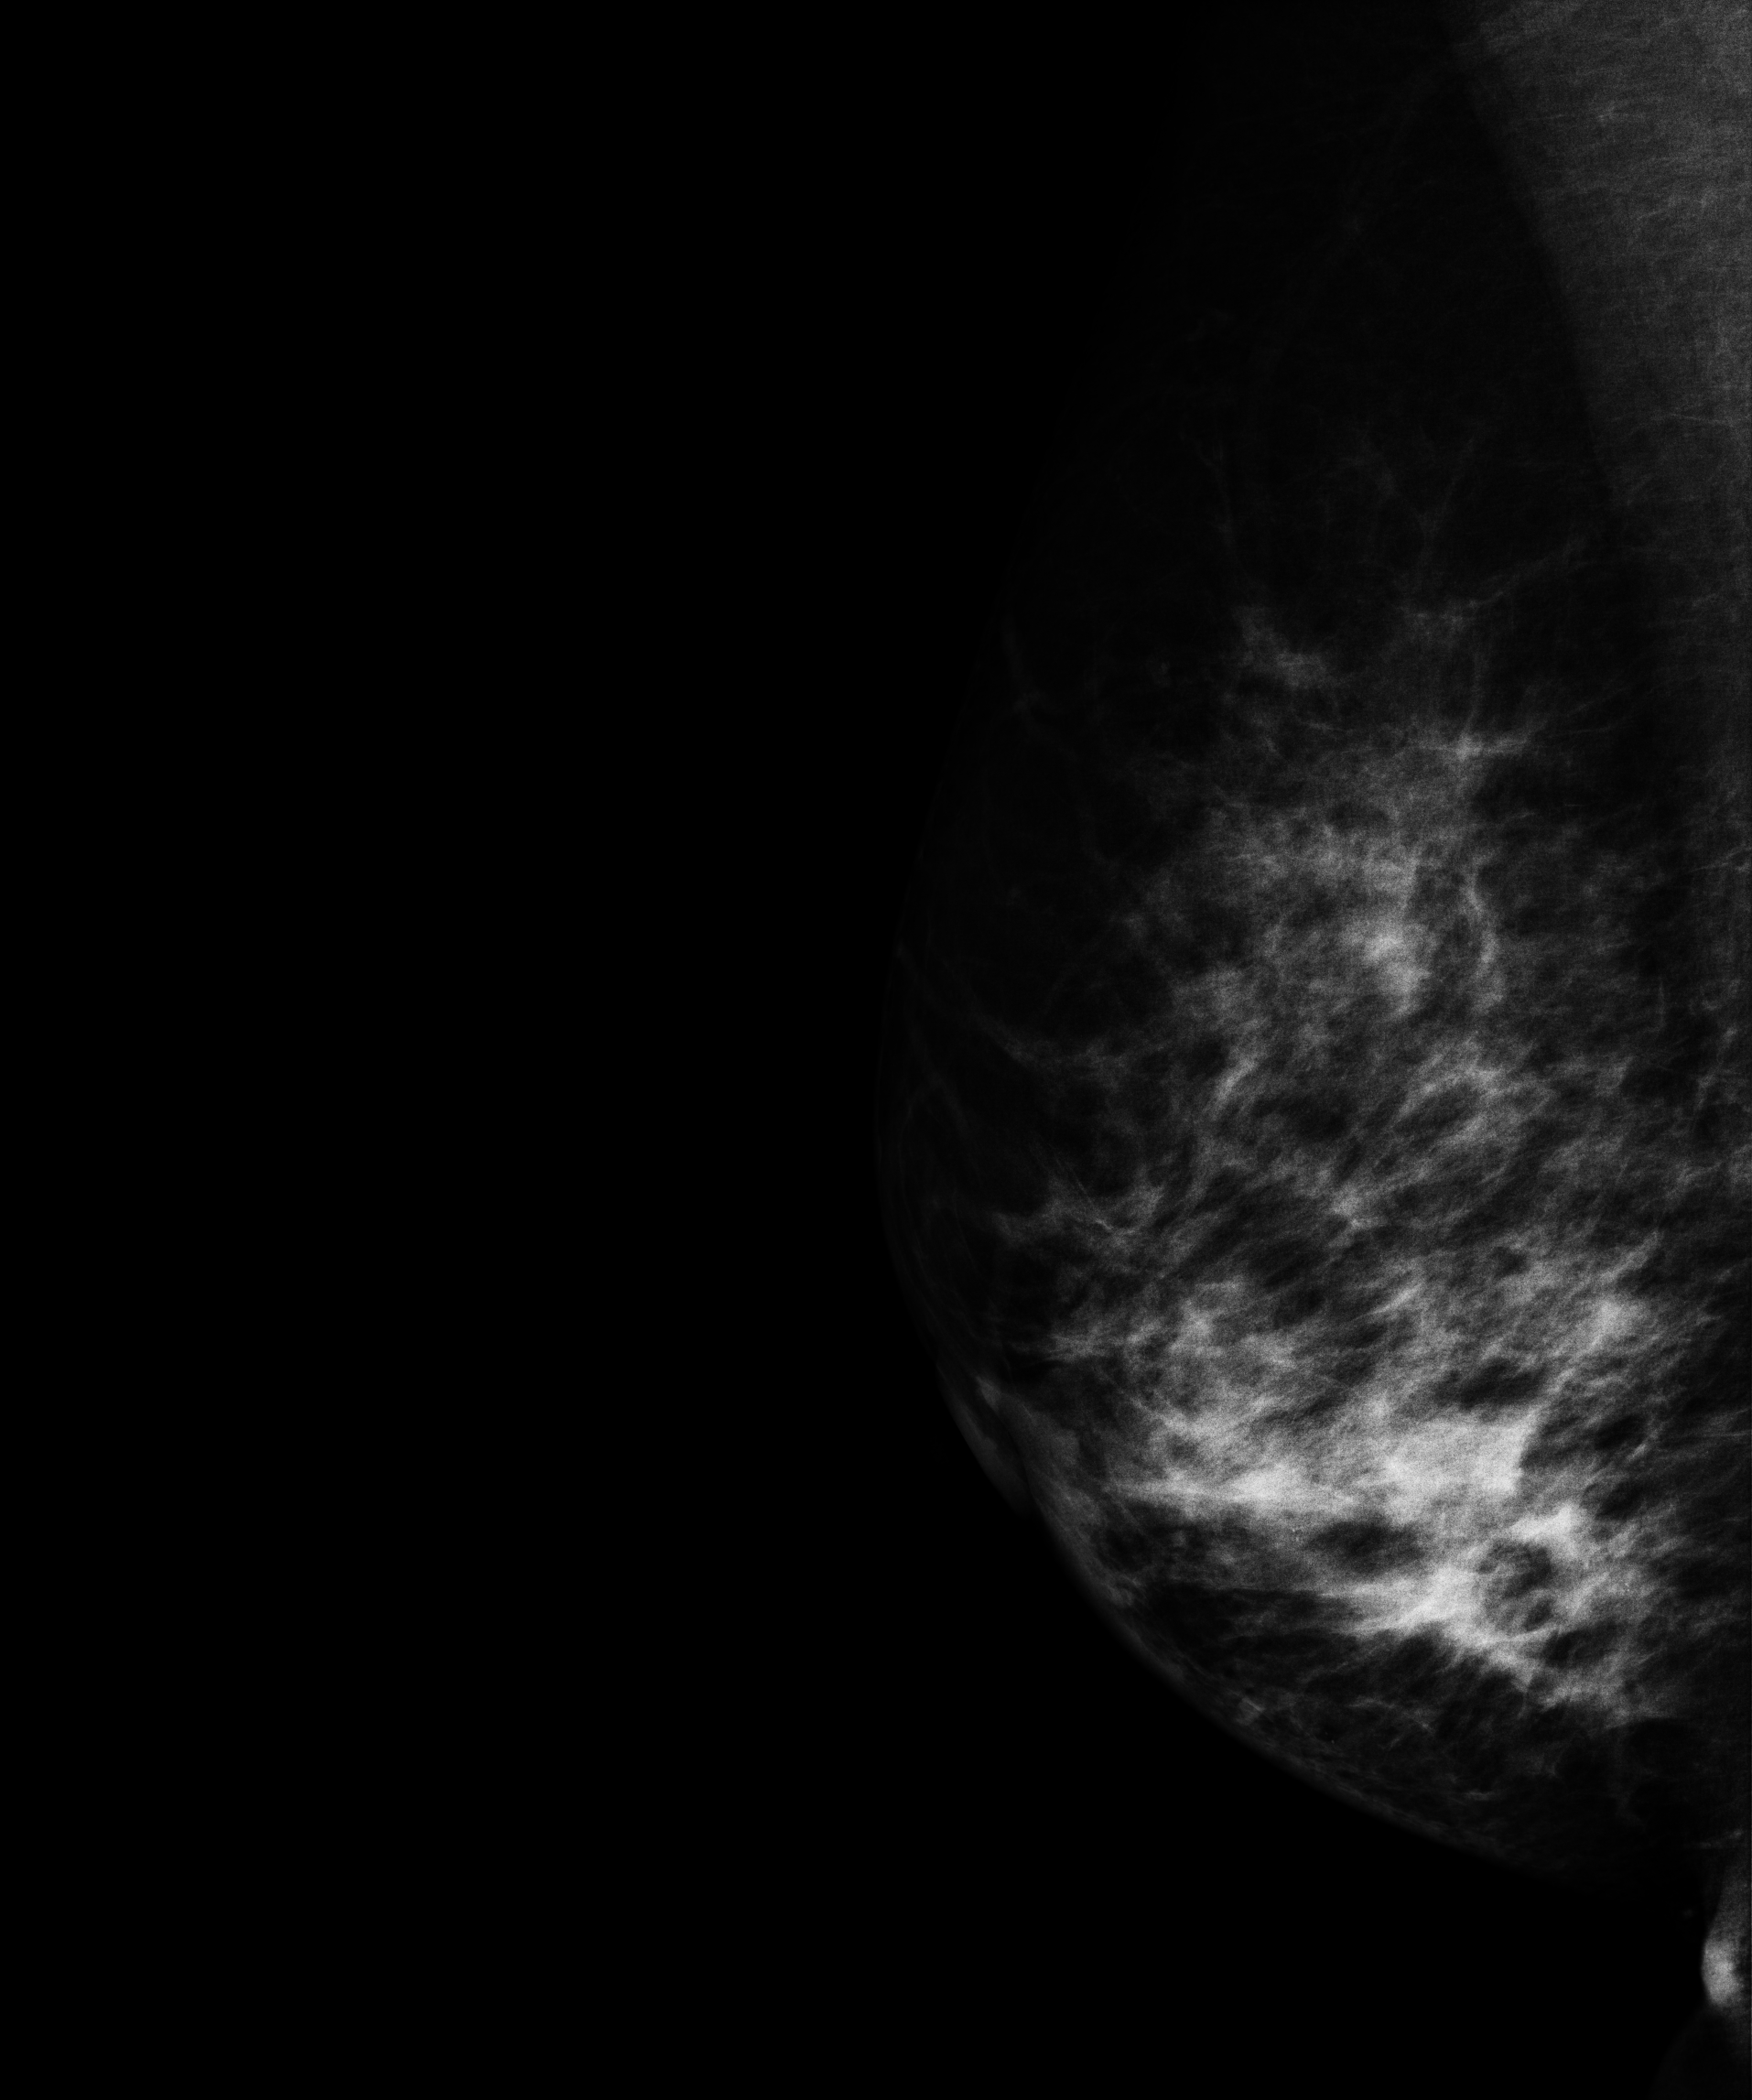
Medio-lateral oblique mammogram of the right breast. Patient age 34.
This breast has a mass, pathology-confirmed malignant.